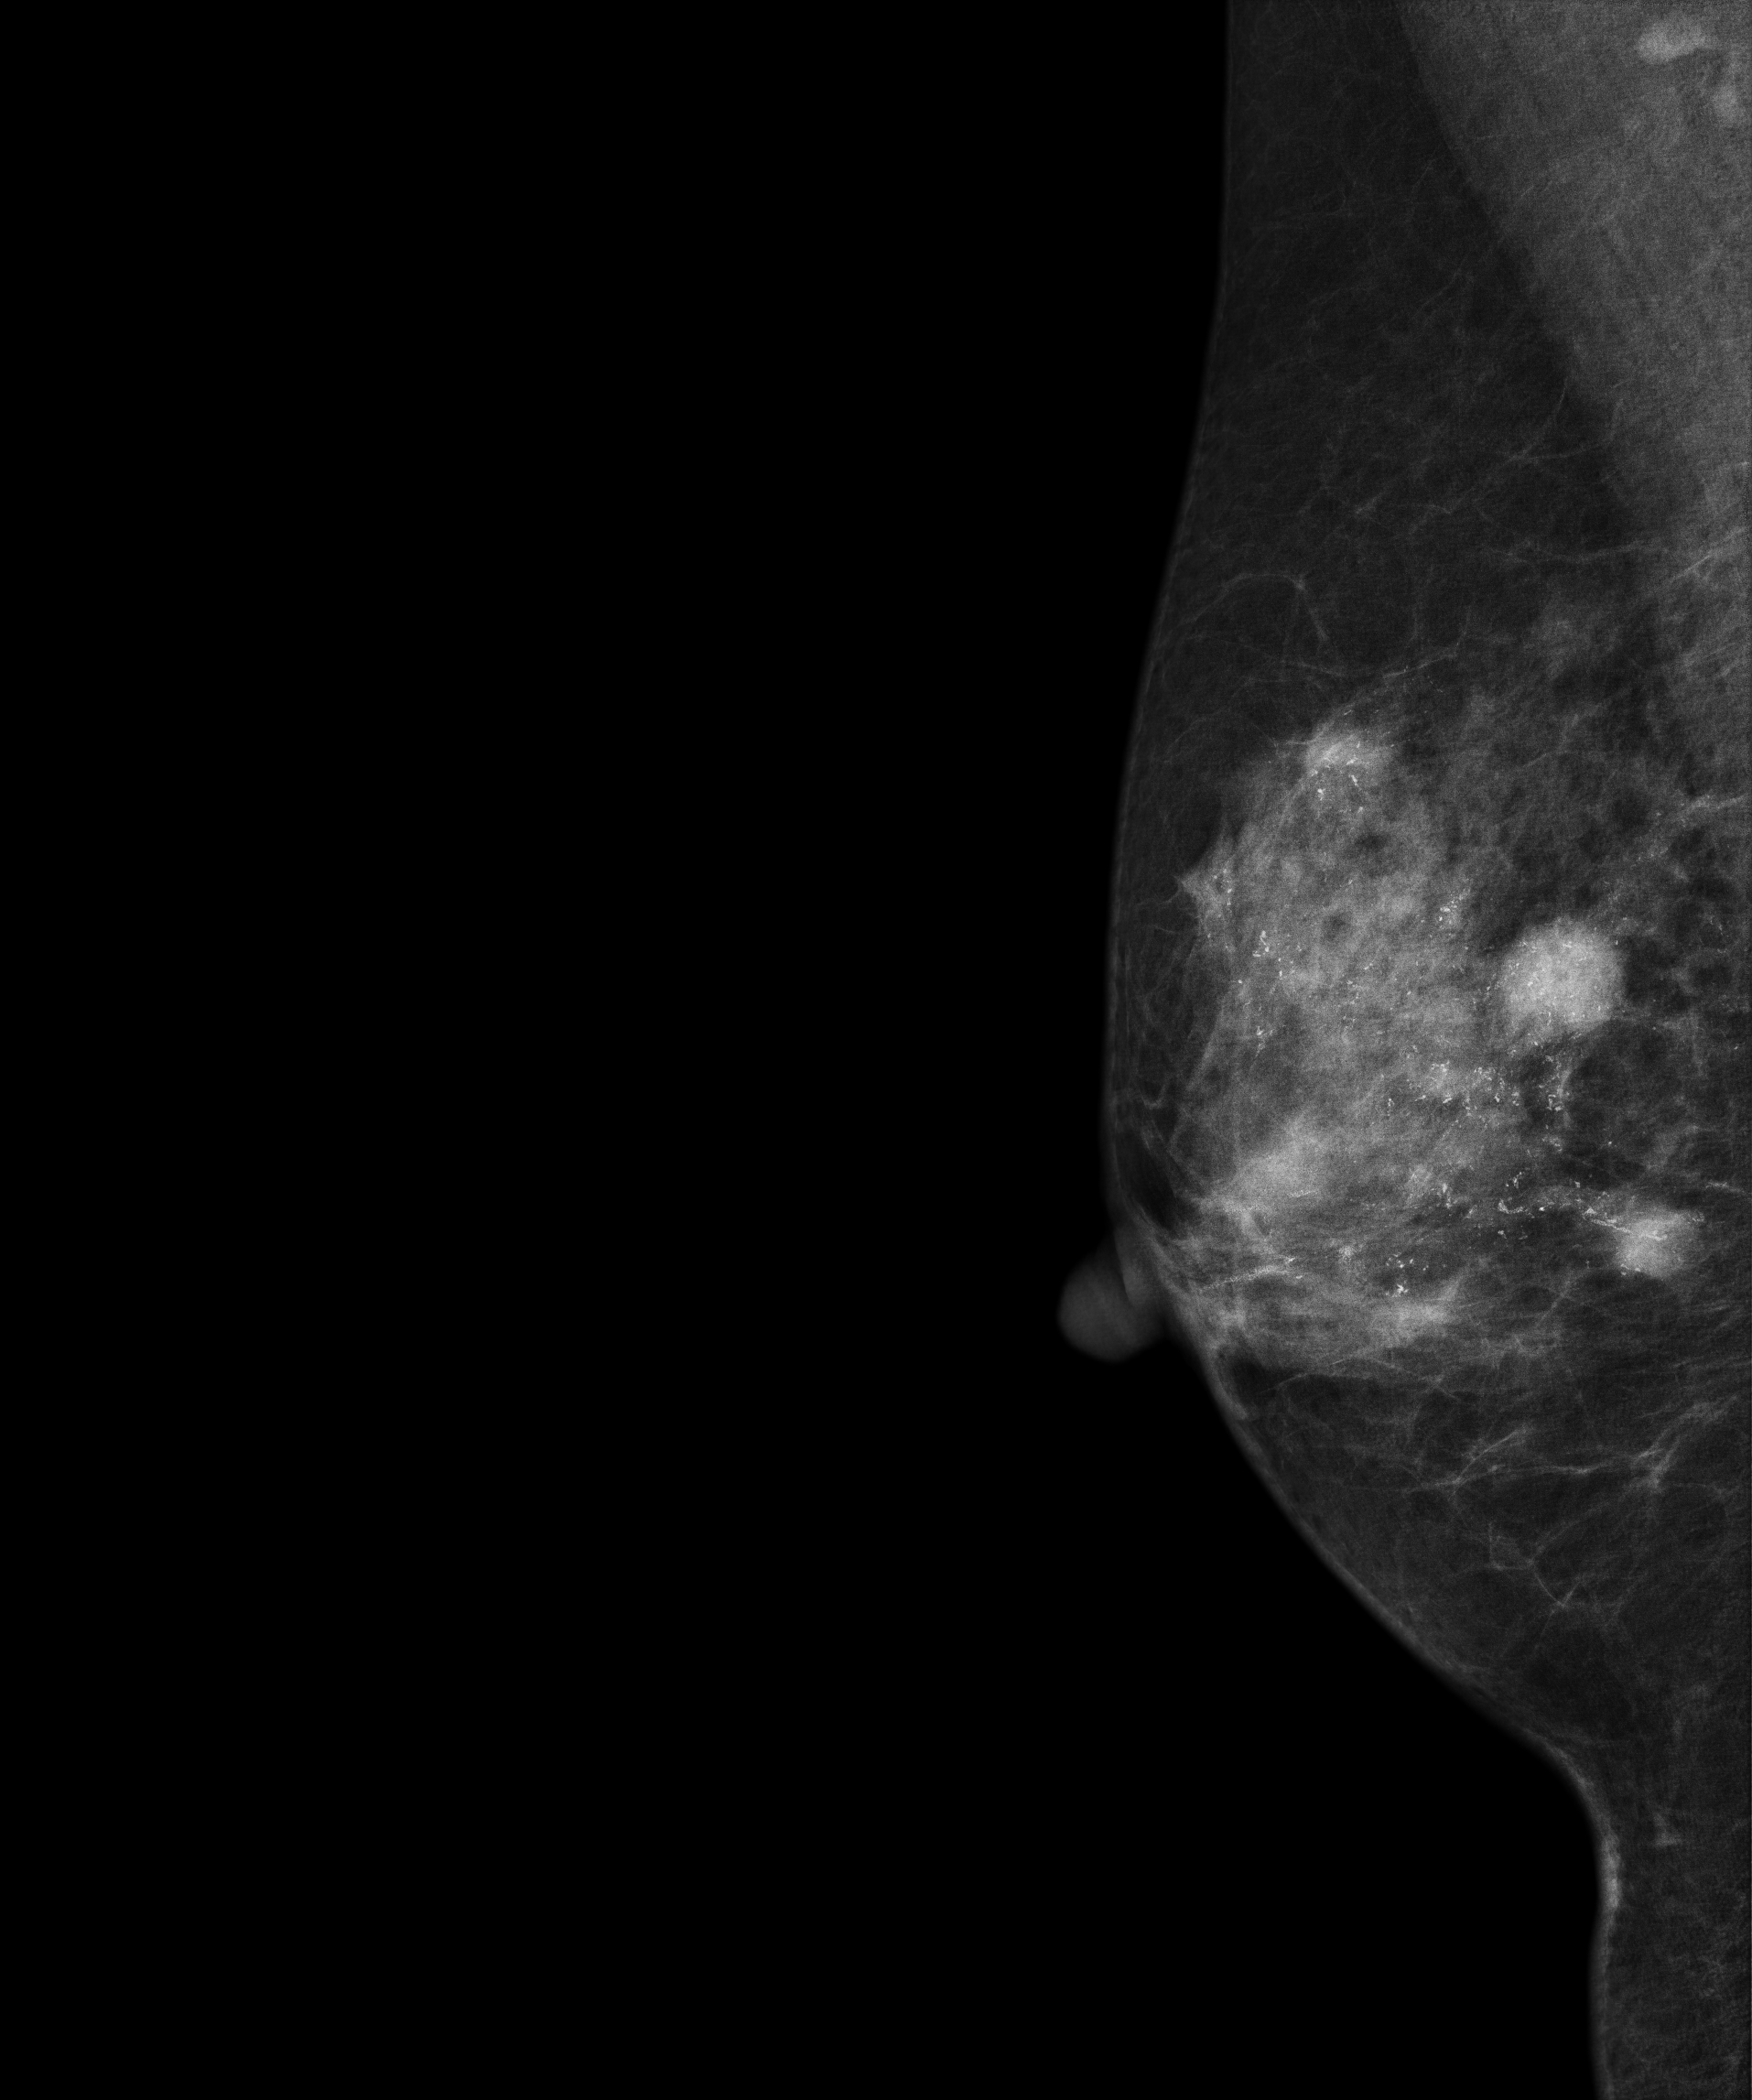
Digital mammography. Right breast, MLO projection. Patient age 57.
This breast has a mass and calcifications, biopsy-confirmed malignant. Molecular subtype: luminal B.